Mammogram, right breast, CC view. Patient age 46.
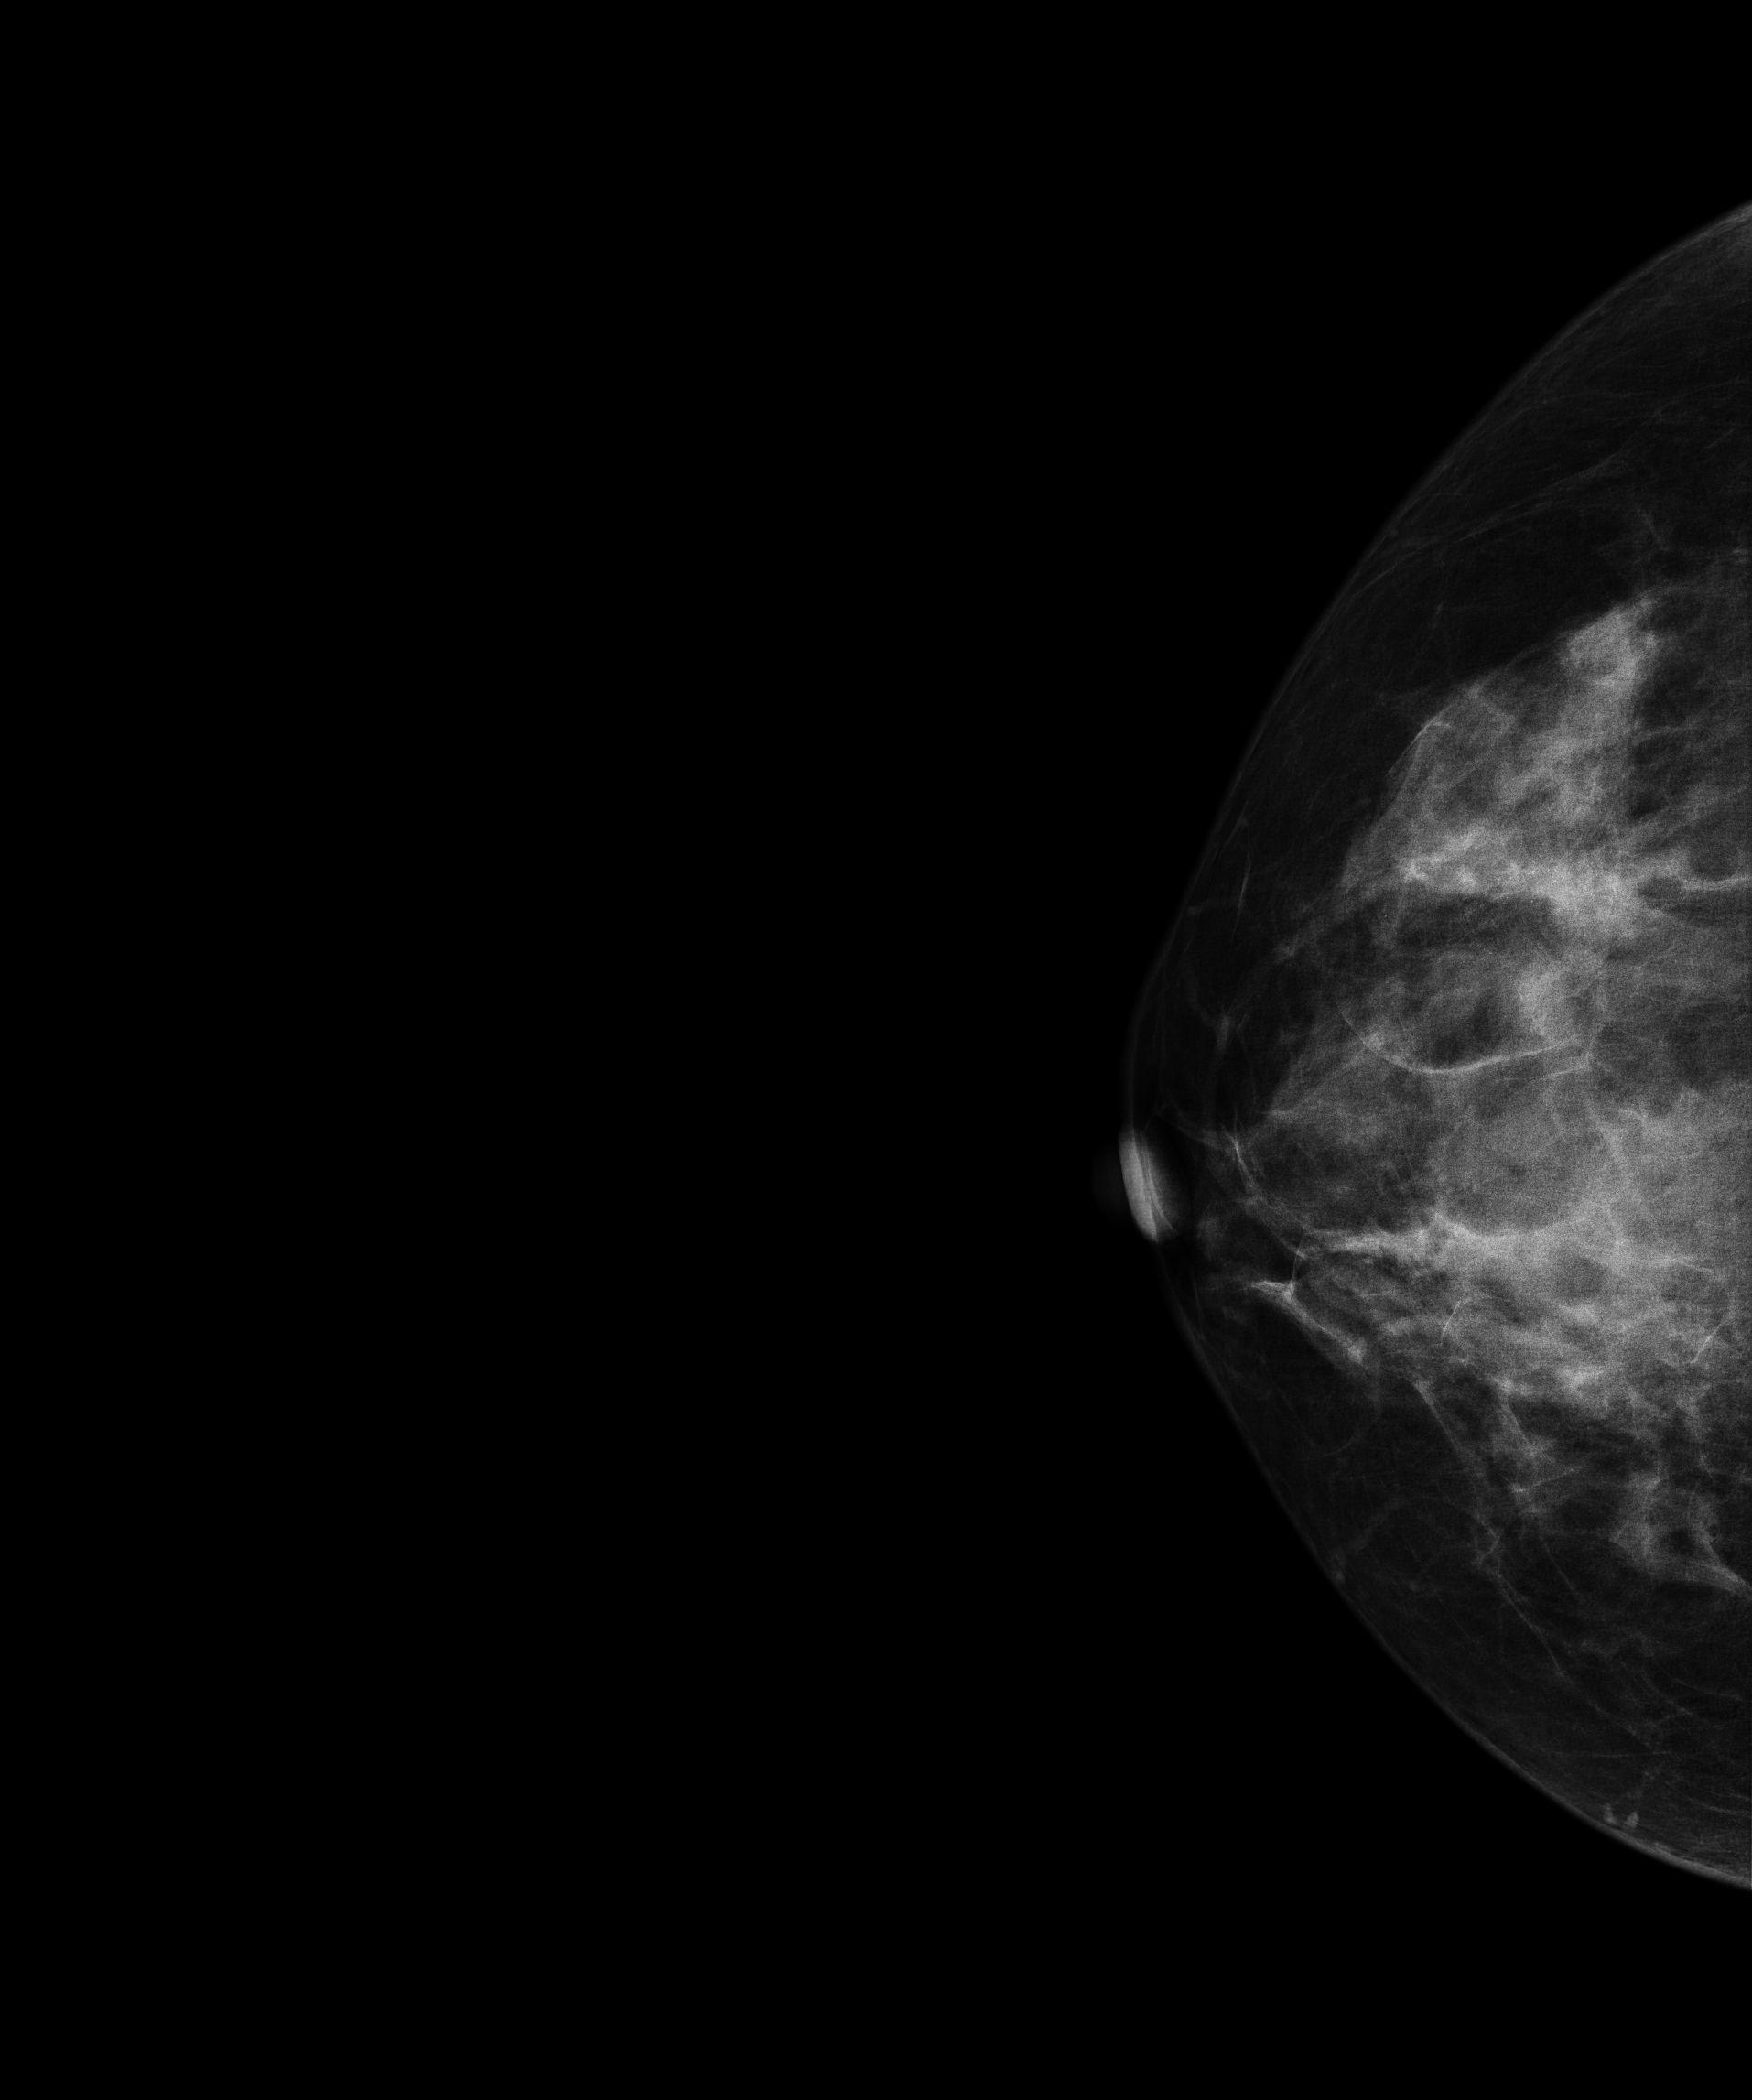
This breast has a mass and calcifications, histologically confirmed malignant. Molecular subtype: luminal B.